Digital mammography. Left breast, MLO projection. 42 y/o patient.
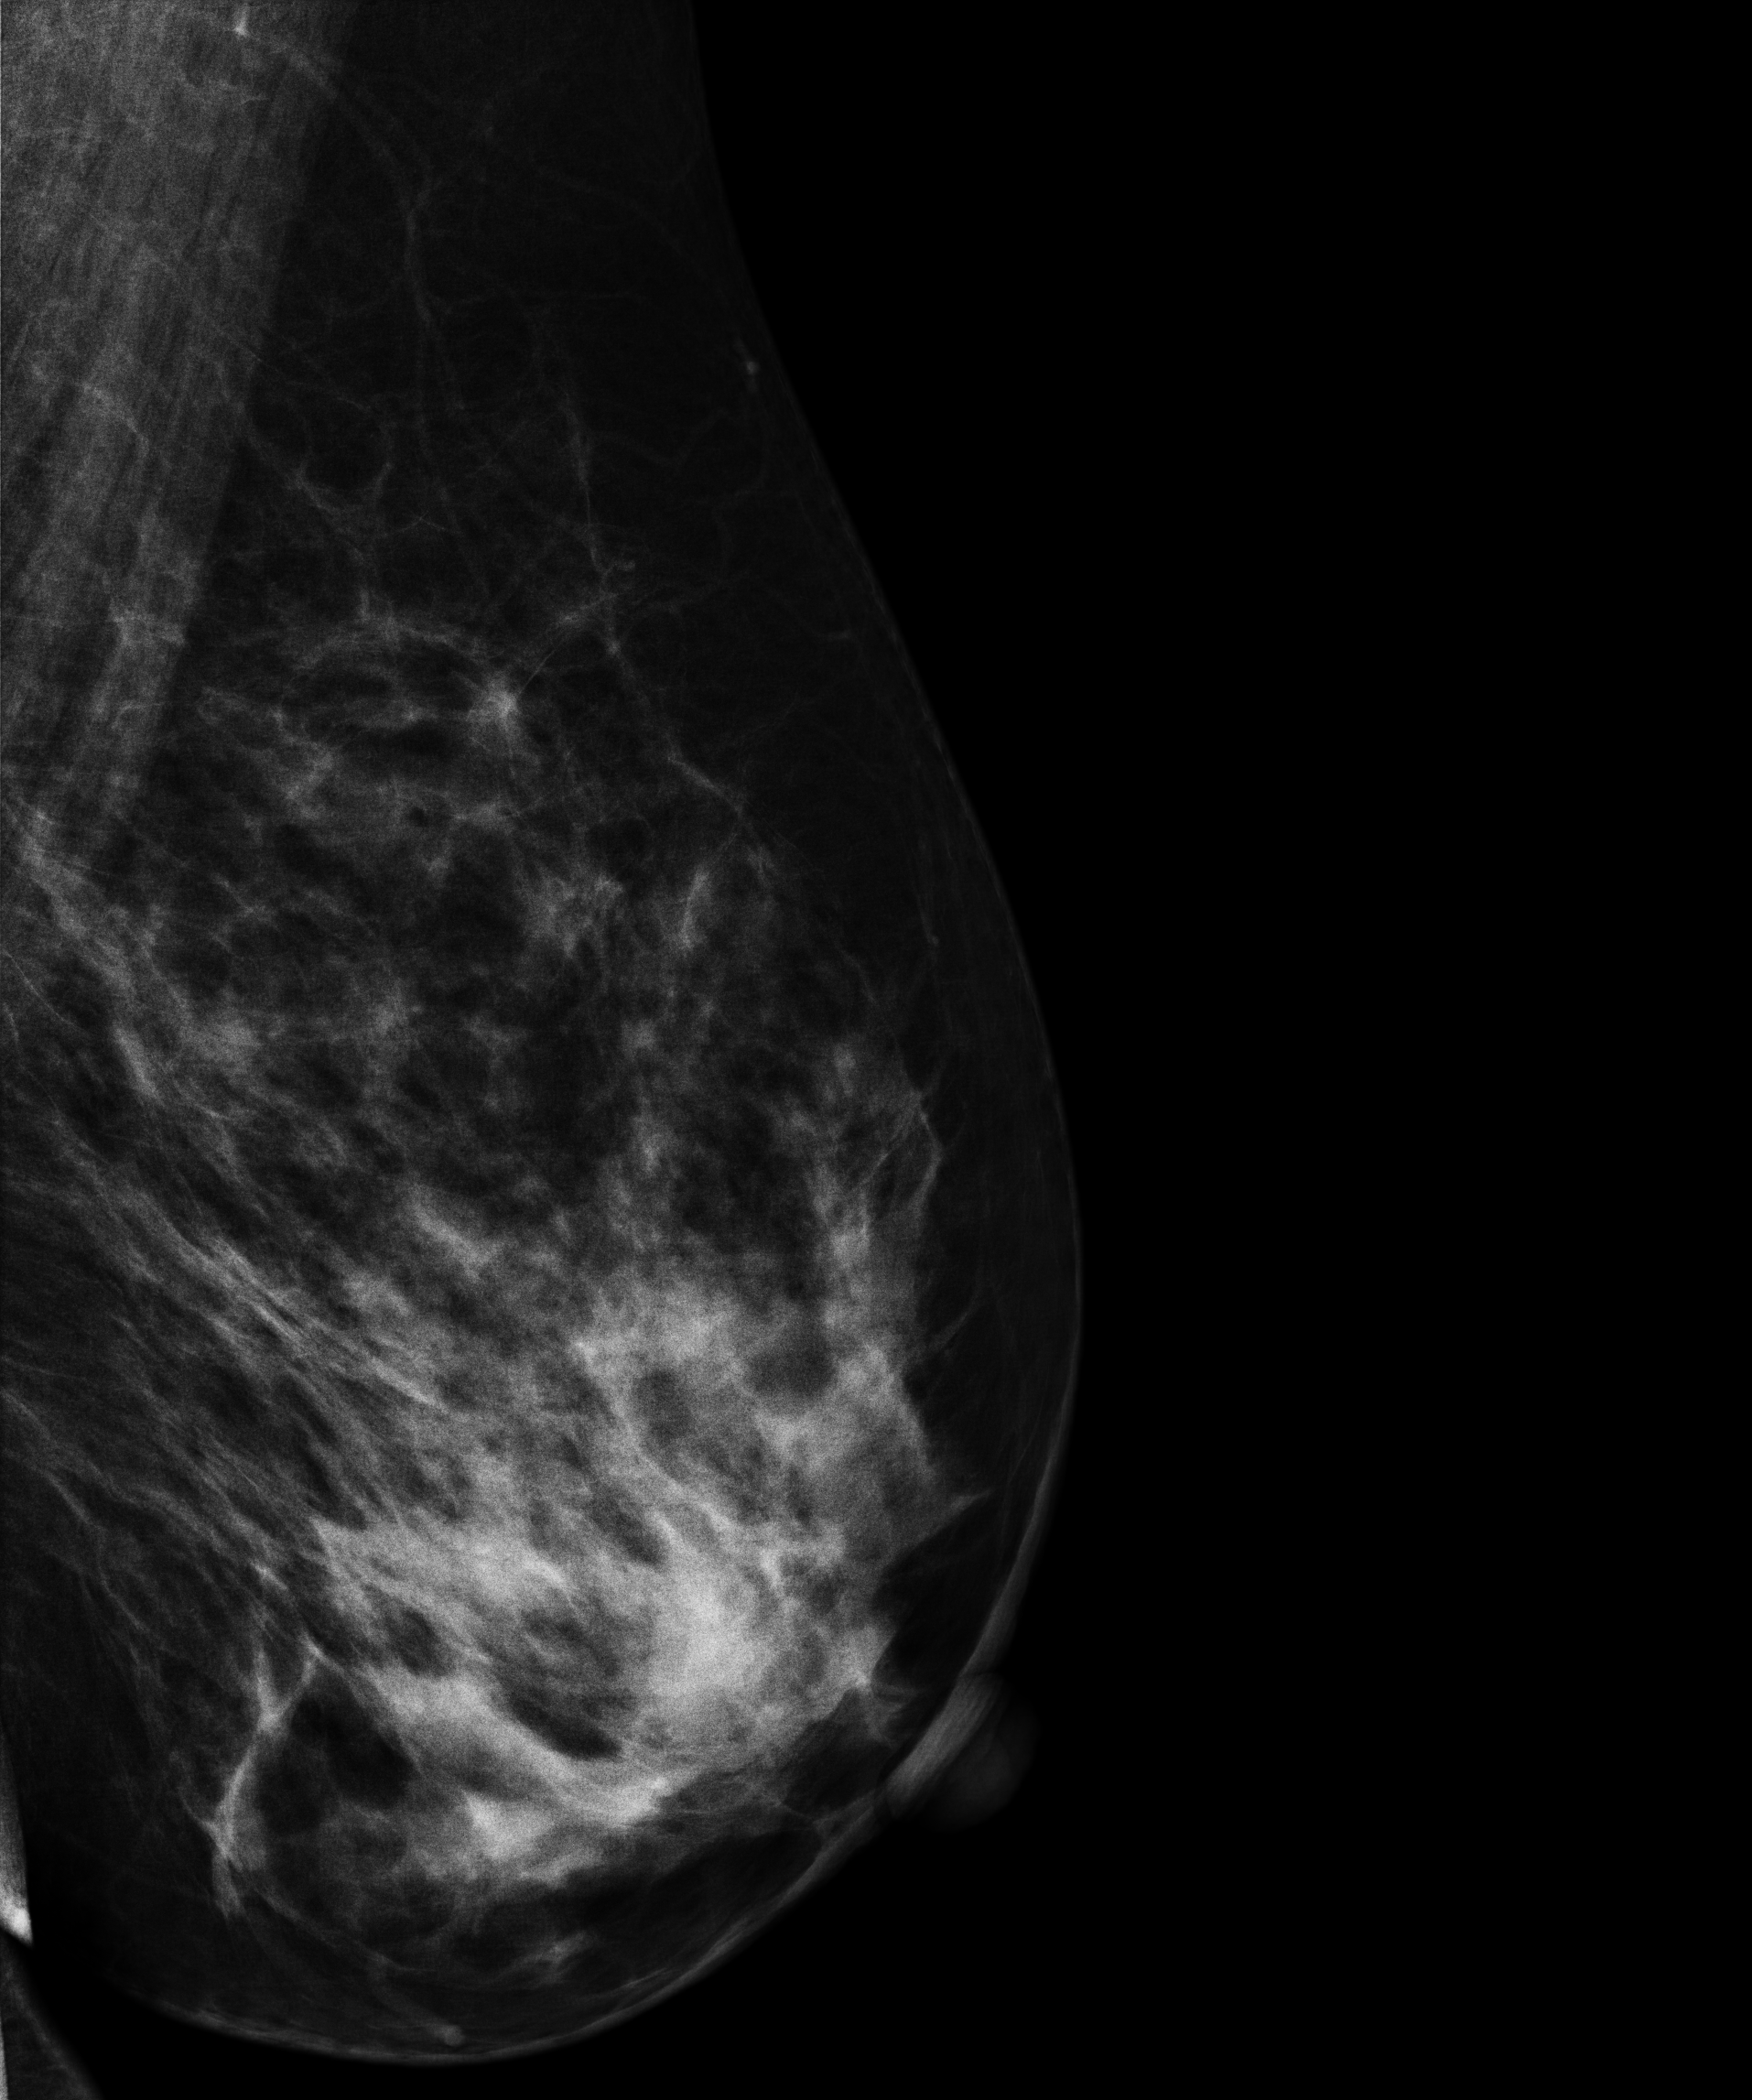
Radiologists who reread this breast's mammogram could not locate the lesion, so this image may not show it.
This breast has a mass, biopsy-confirmed benign.